Mammogram — left medio-lateral oblique. 59-year-old patient.
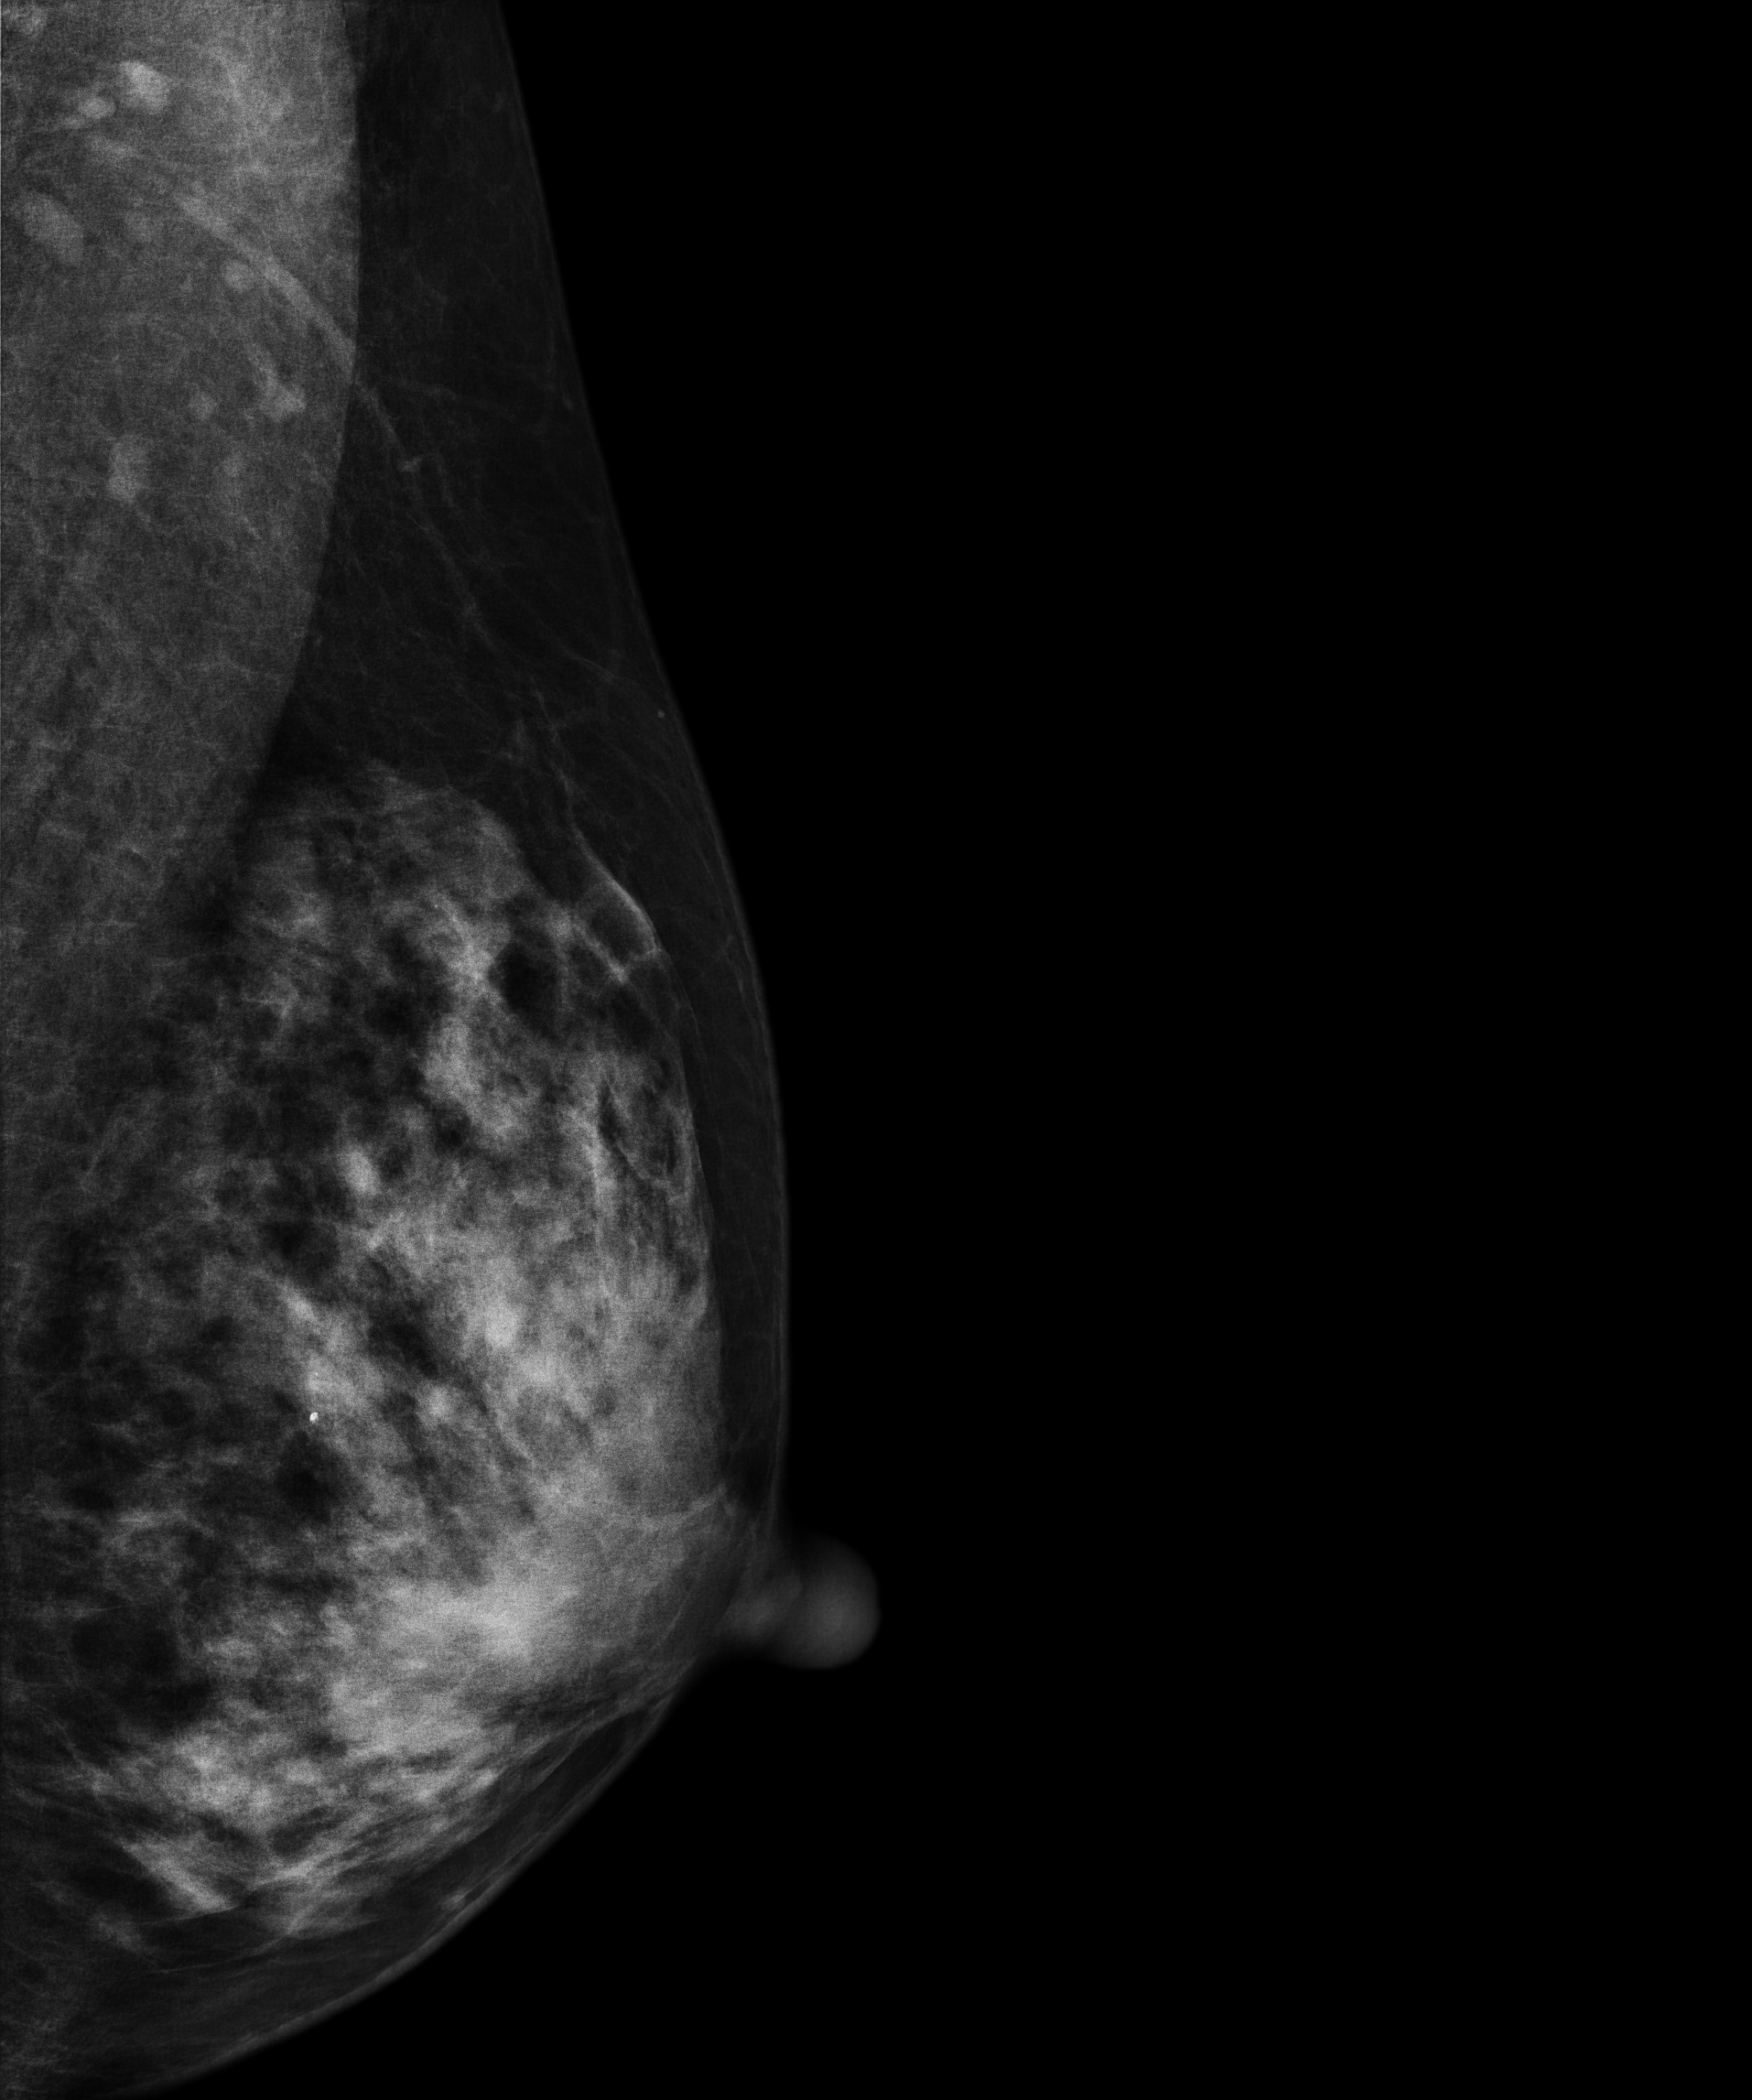
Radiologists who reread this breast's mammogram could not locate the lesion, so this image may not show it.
This breast has calcifications, histologically confirmed benign.